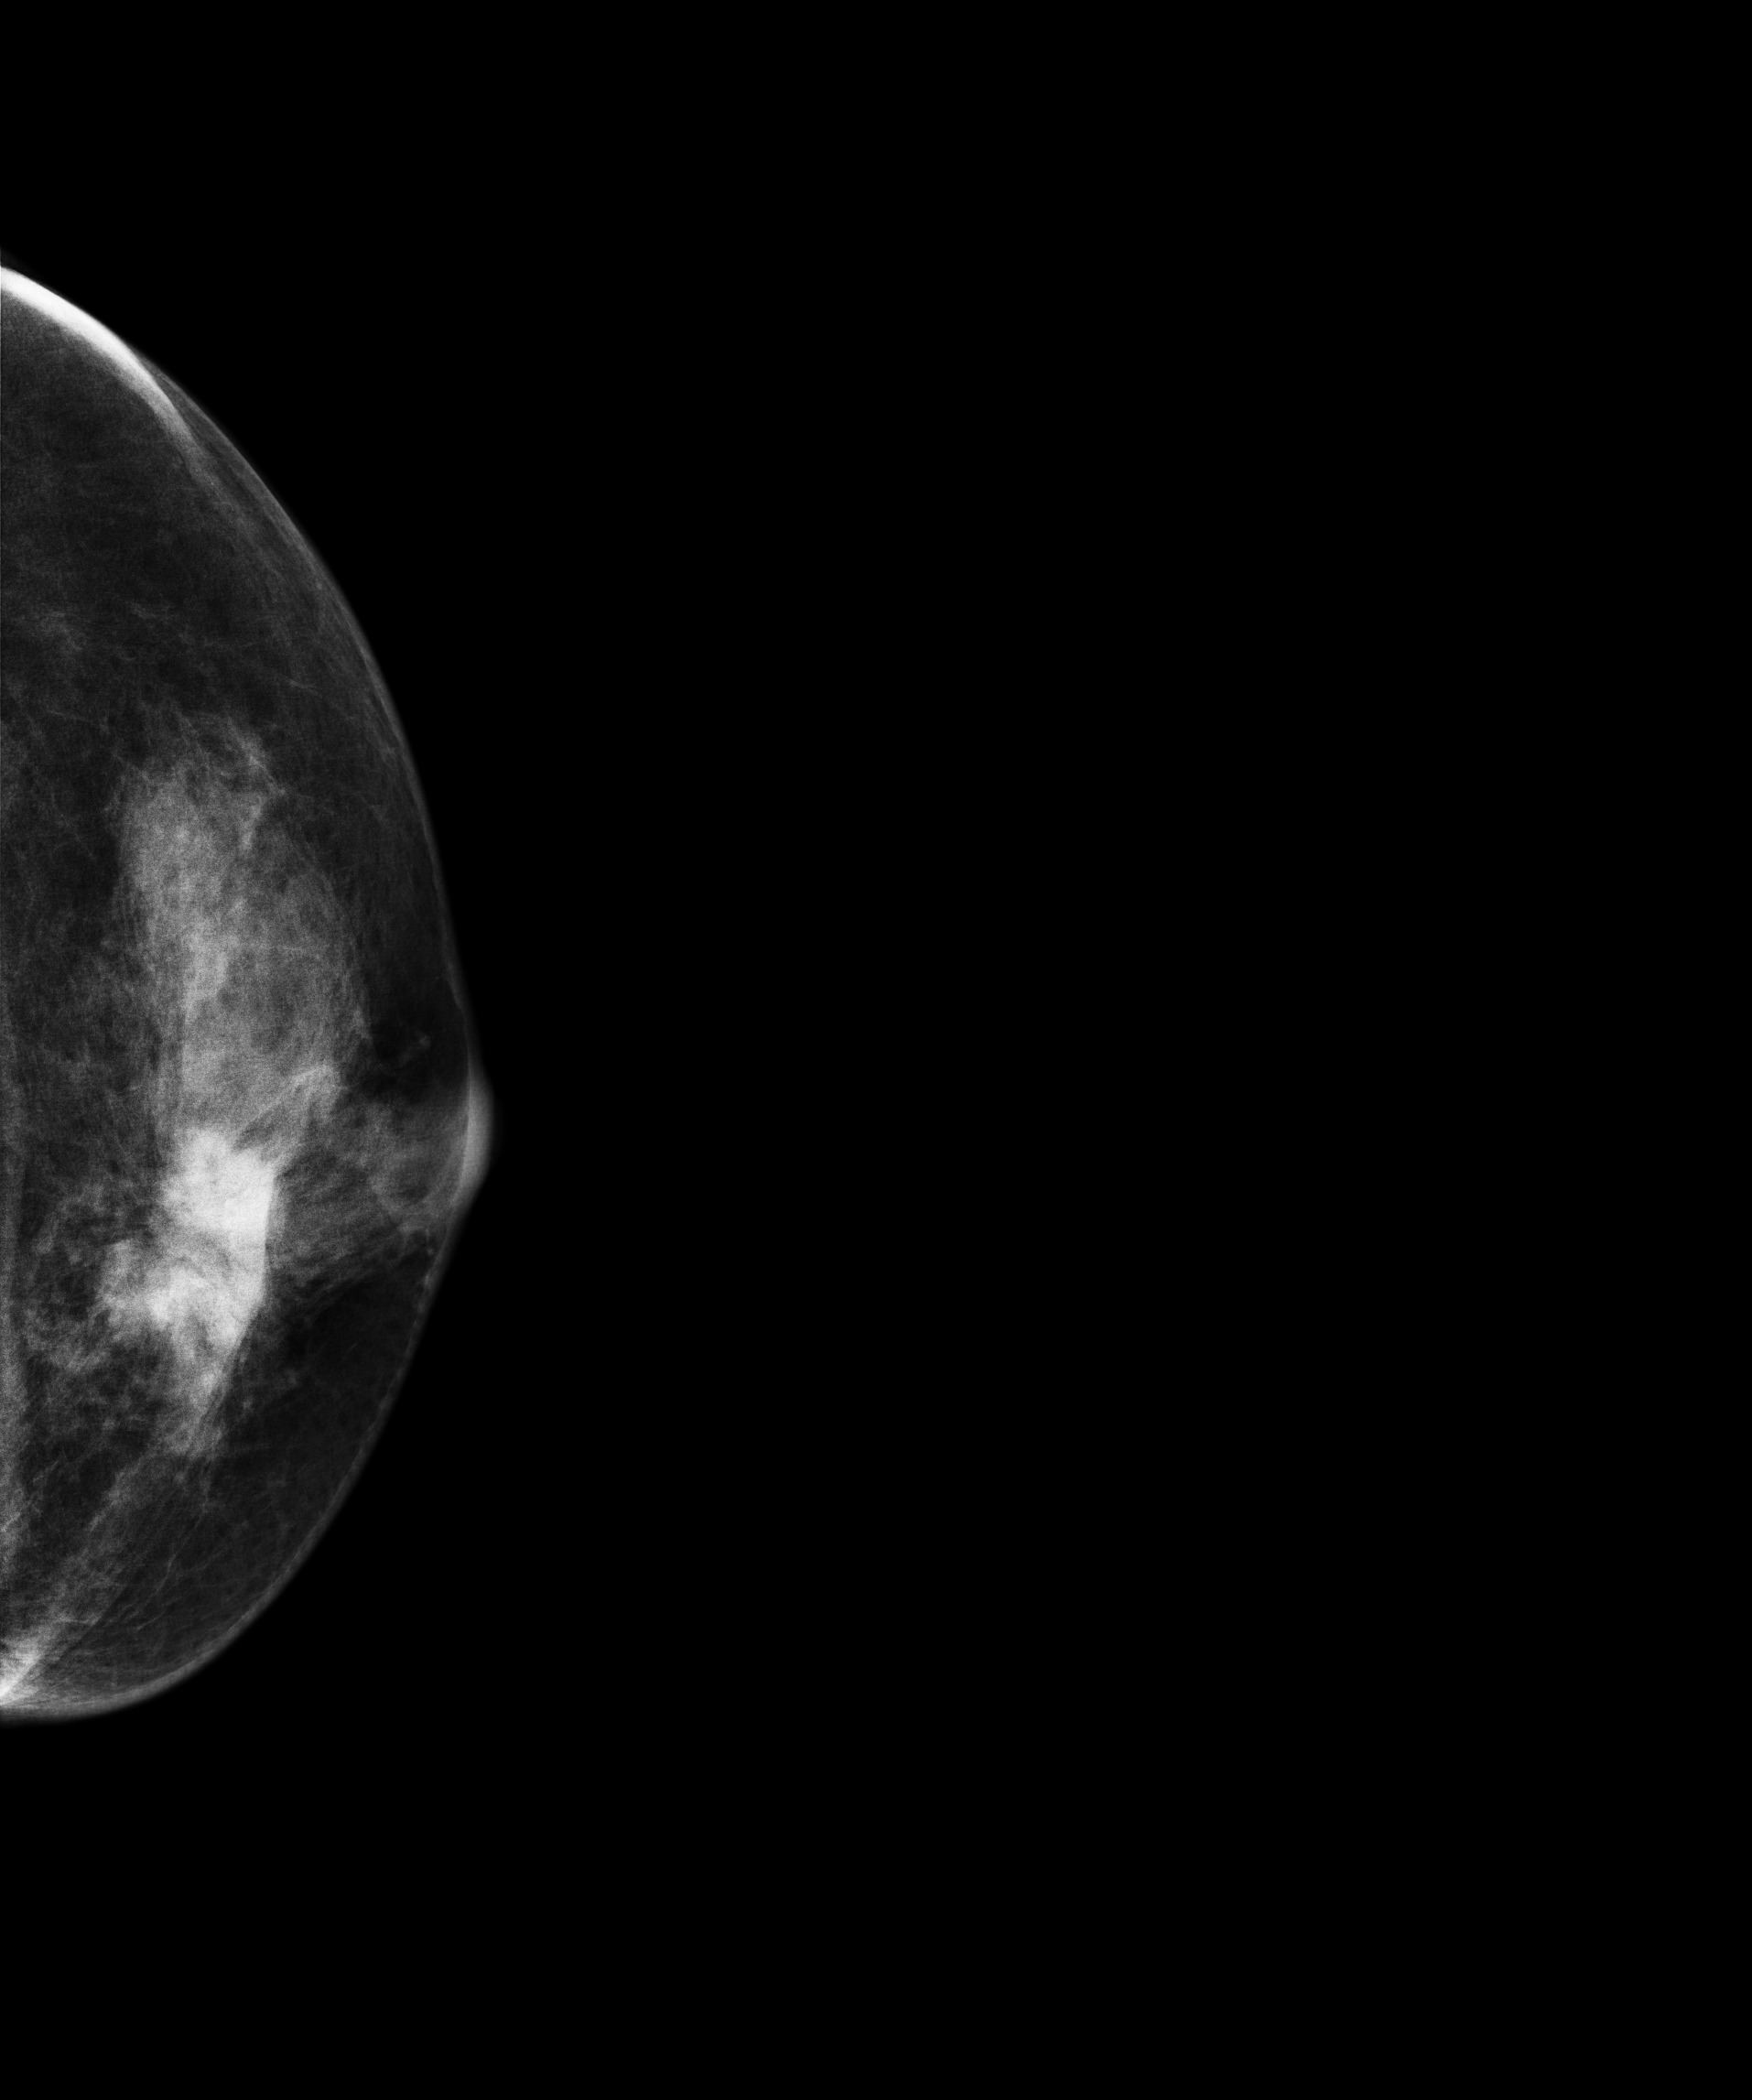
Mammogram — left cranio-caudal. 52 y/o patient.
This breast has a mass, histologically confirmed malignant.